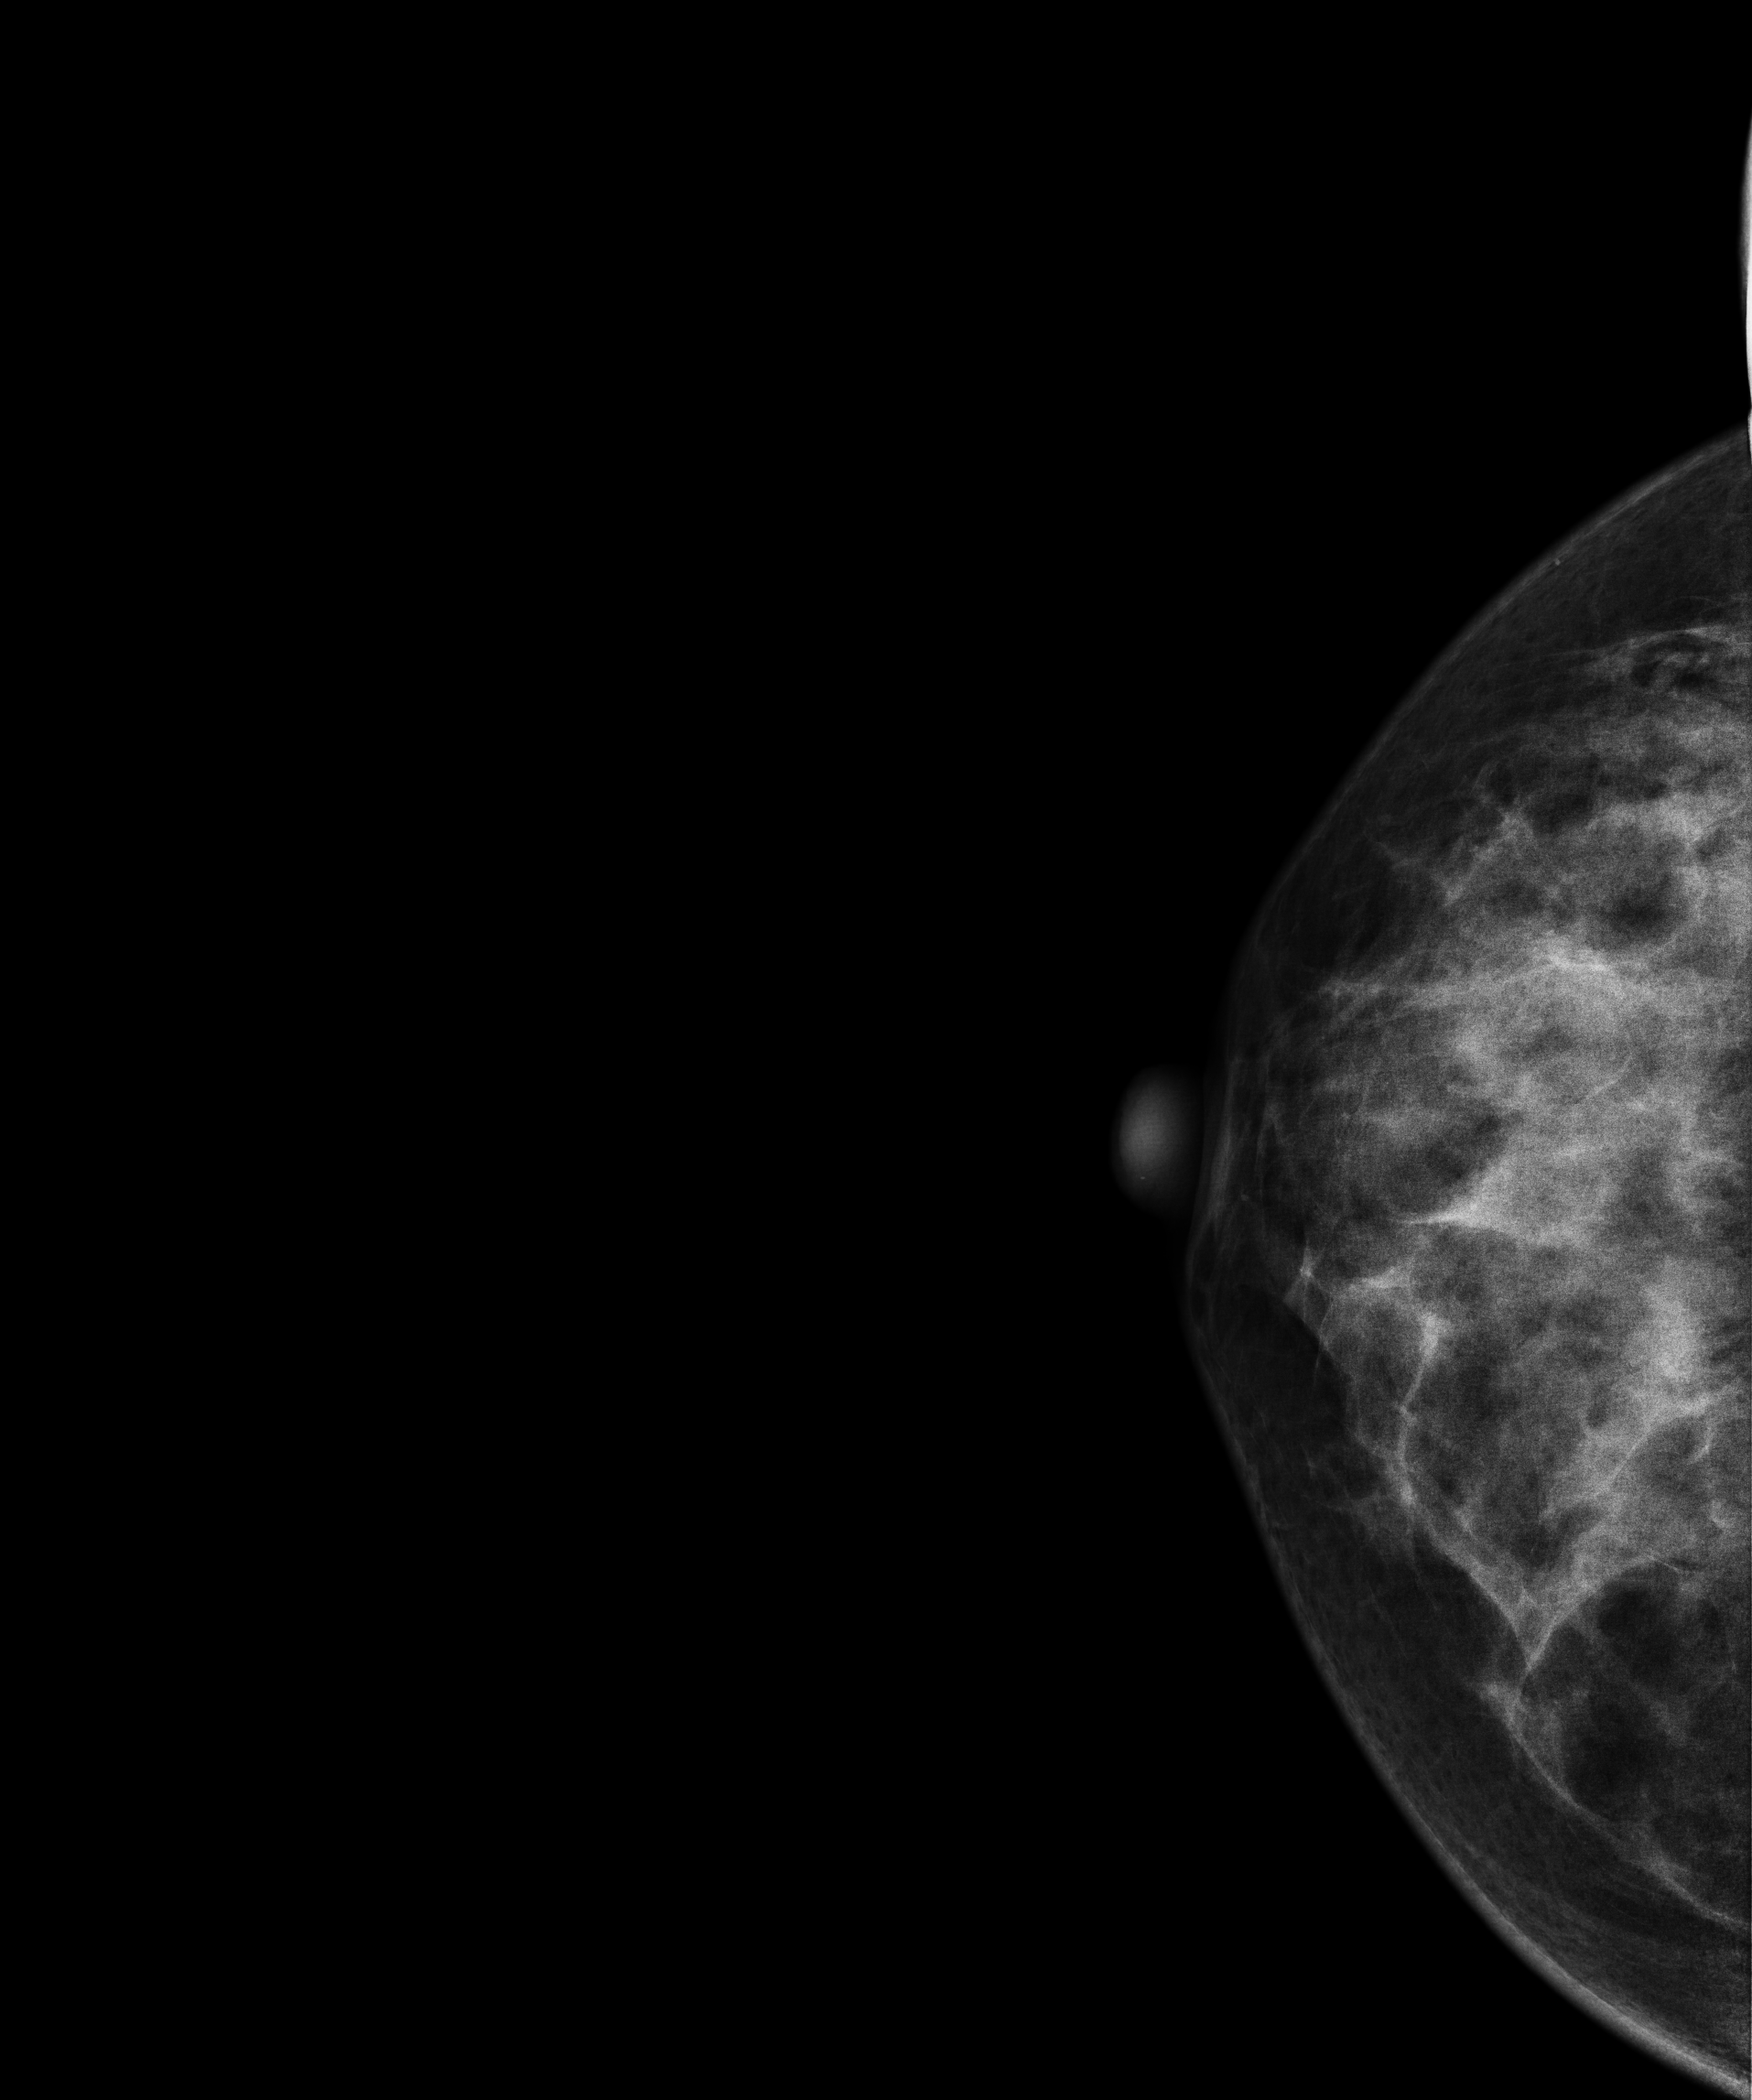
Right-breast mammogram, cranio-caudal. Patient age 39.
Contralateral breast — no documented abnormality on this side.